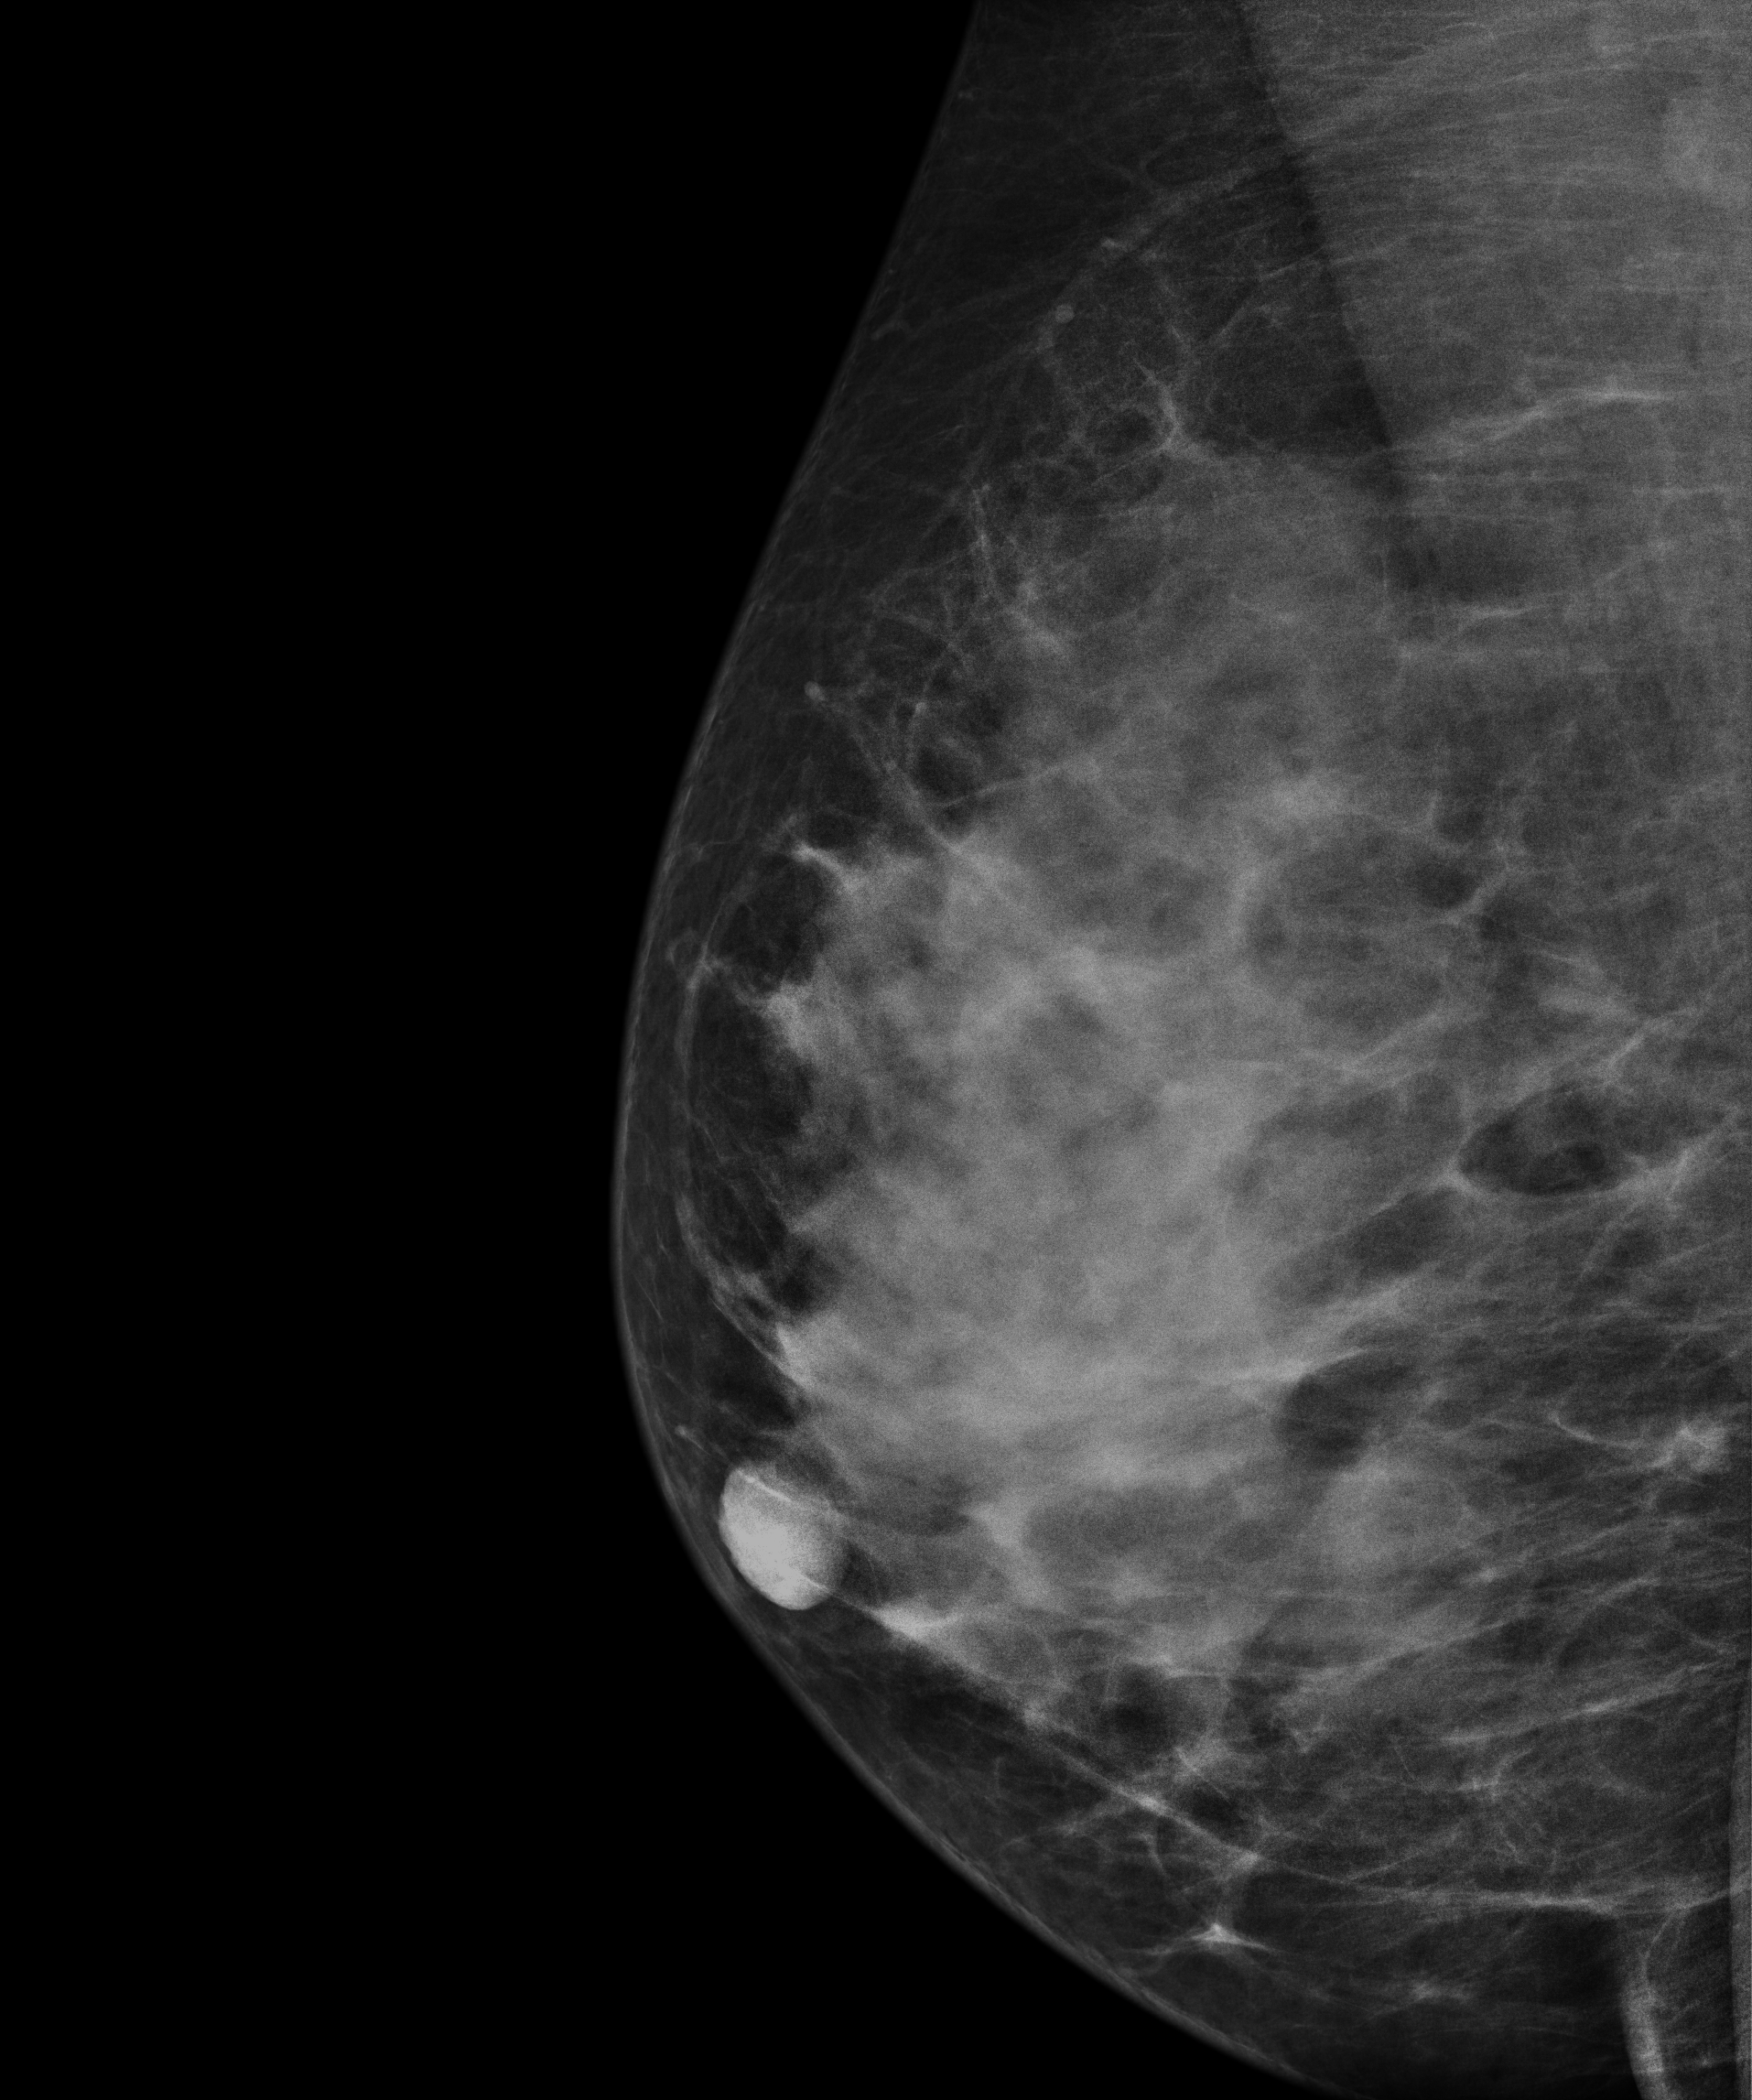
Right-breast mammogram, MLO. 50-year-old patient.
Contralateral breast — no documented abnormality on this side.